Mammogram — left cranio-caudal. Patient age 54.
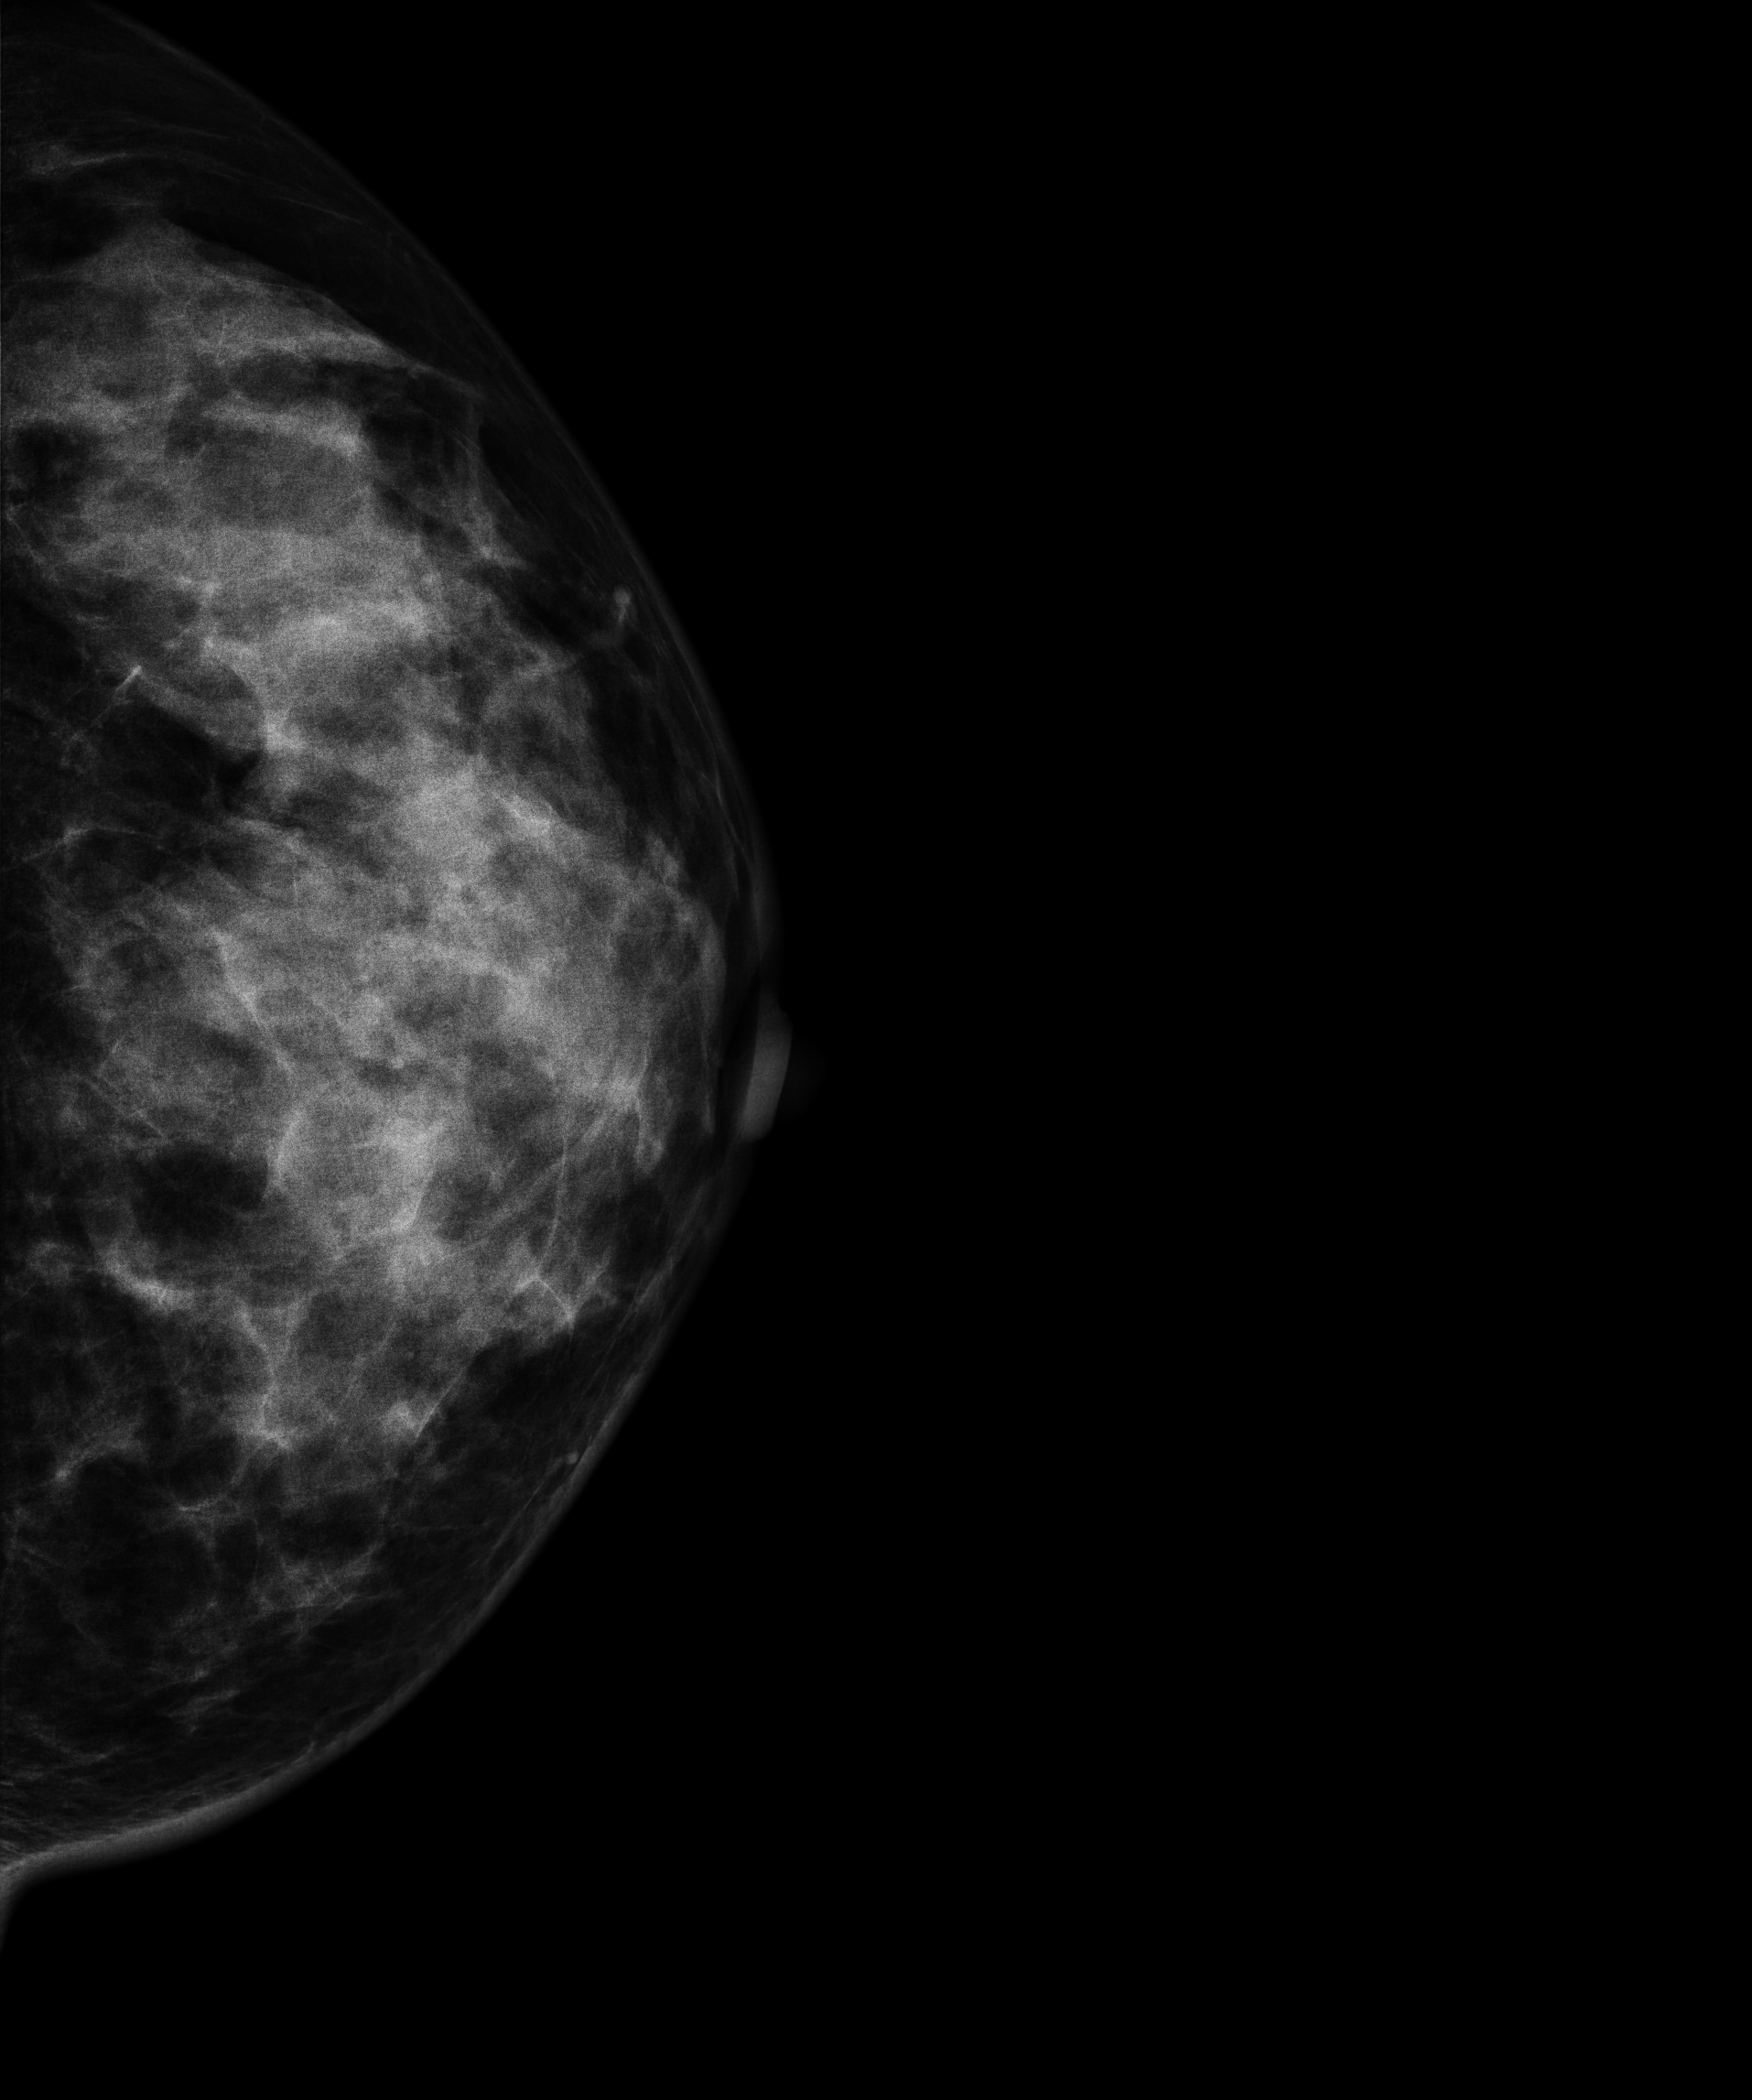
Contralateral breast — no documented abnormality on this side.